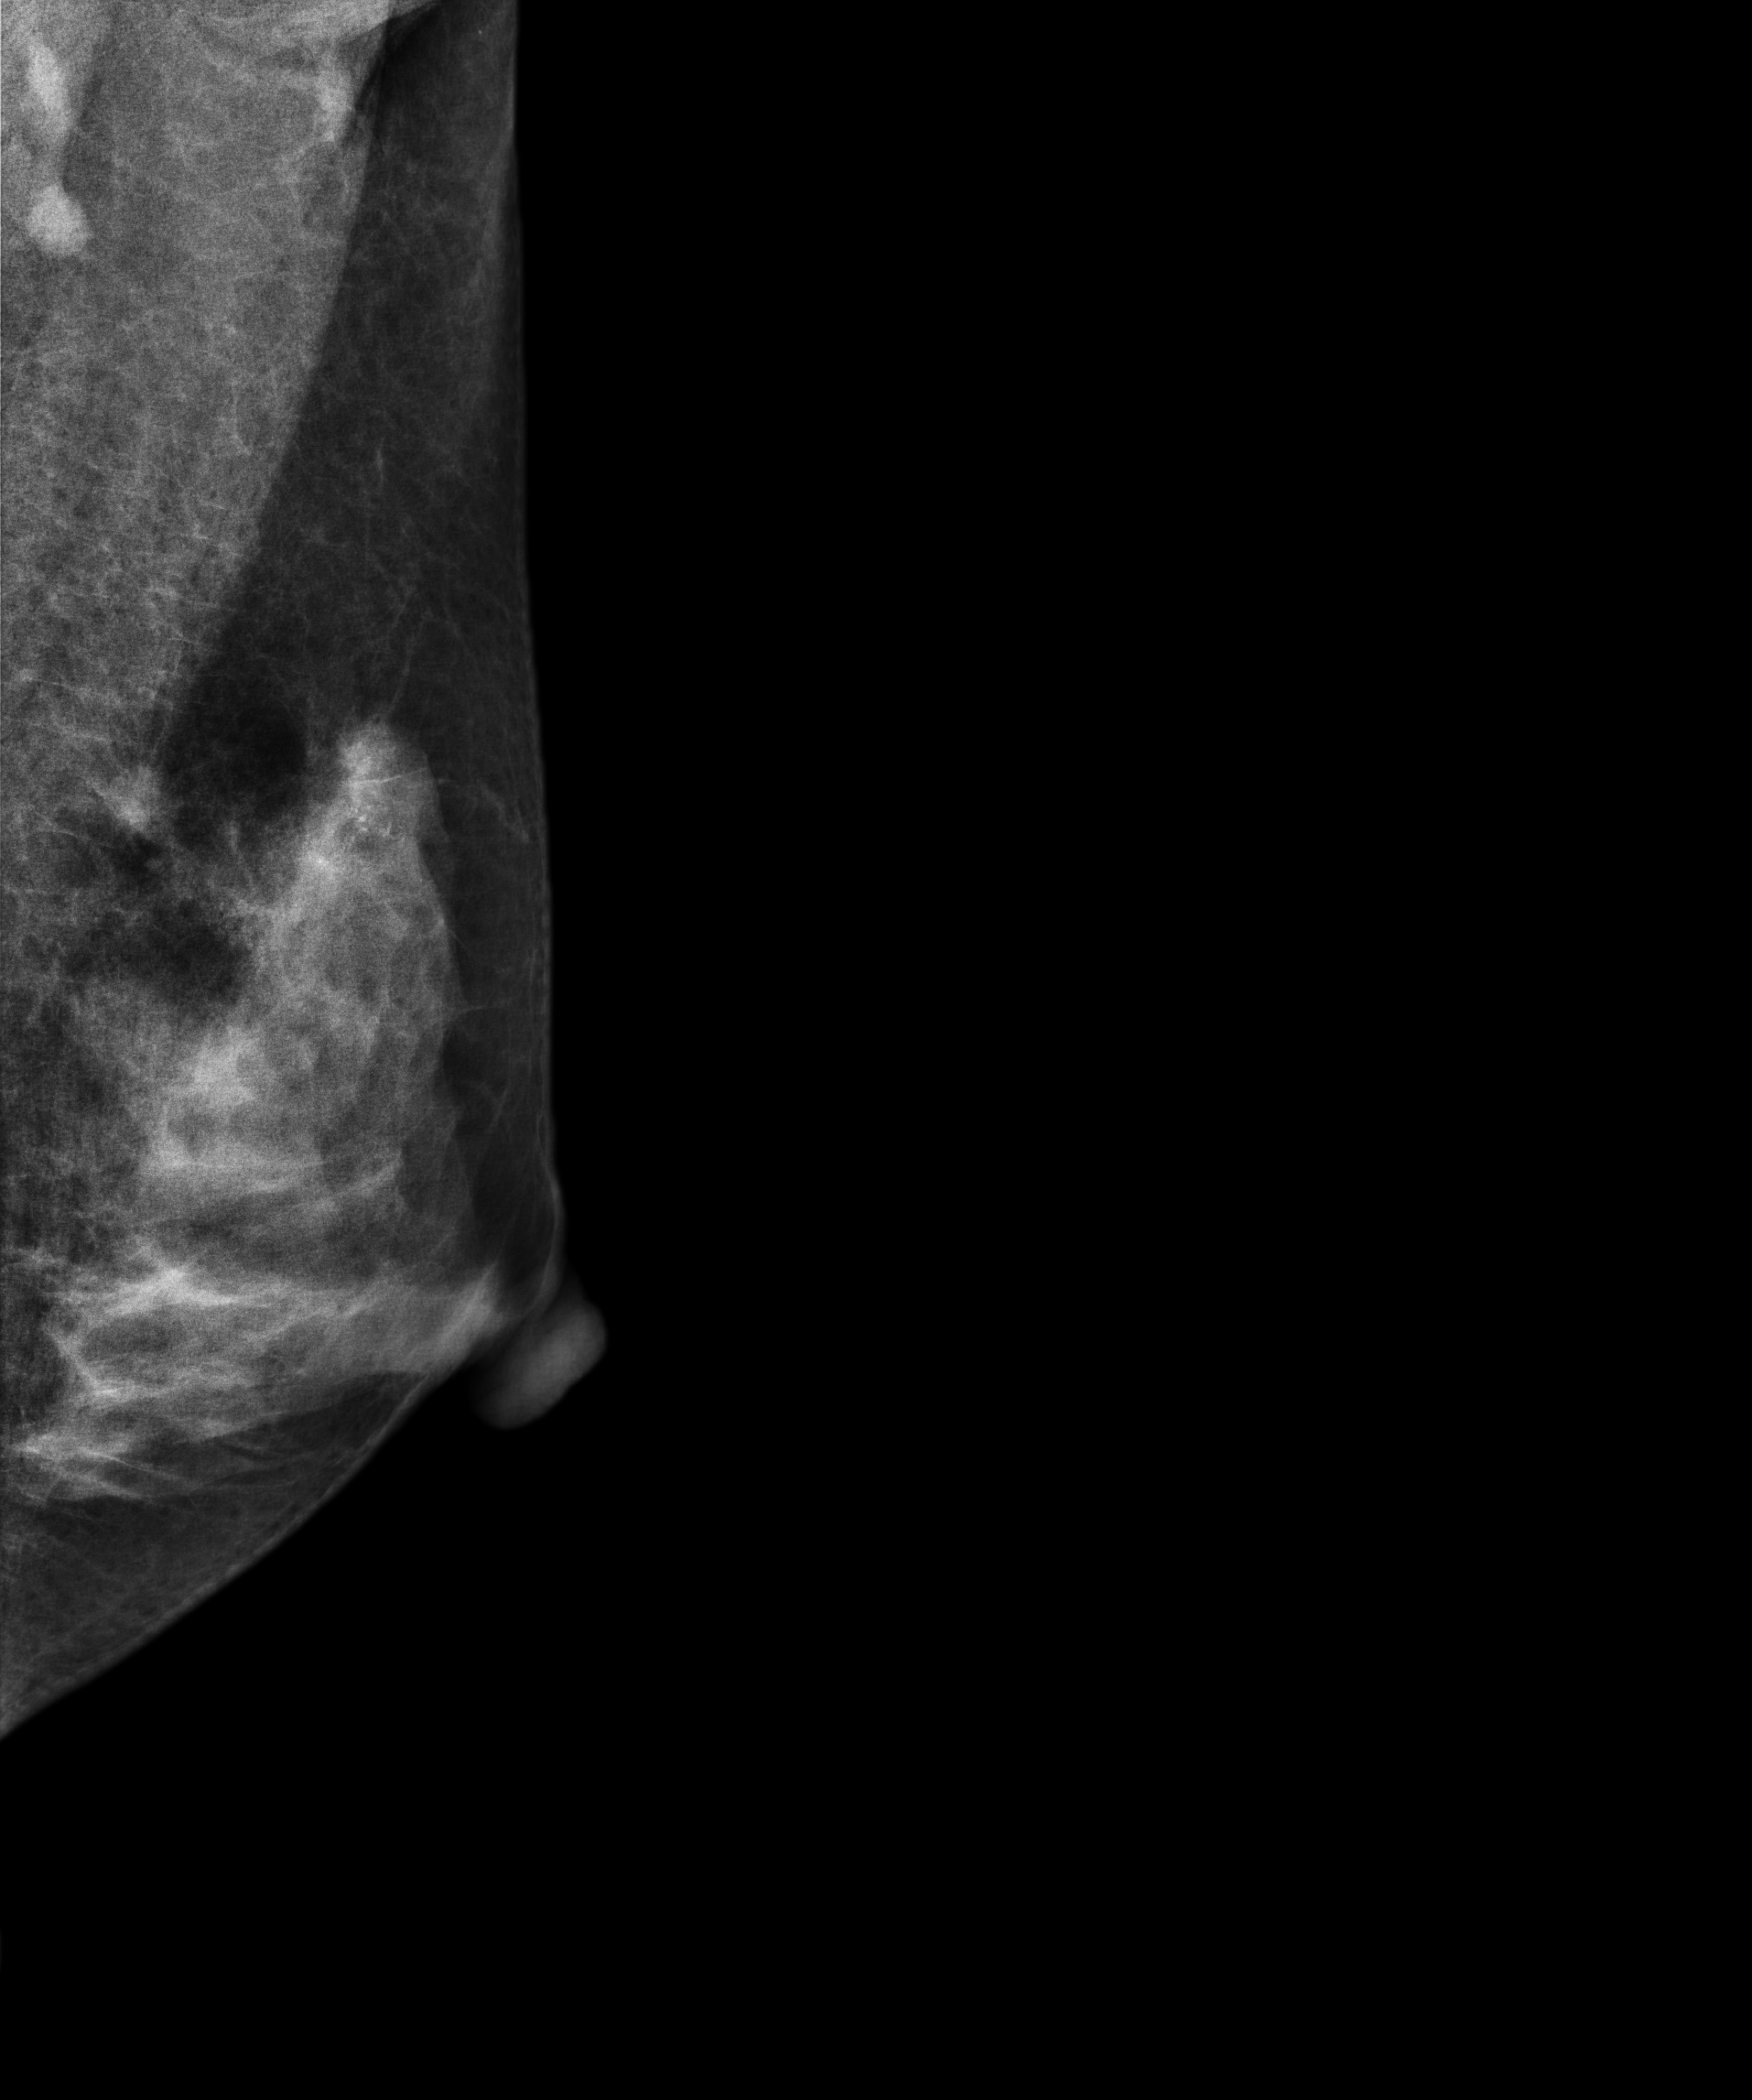
Medio-lateral oblique mammogram of the left breast. 44-year-old patient.
This breast has calcifications, pathology-confirmed malignant.